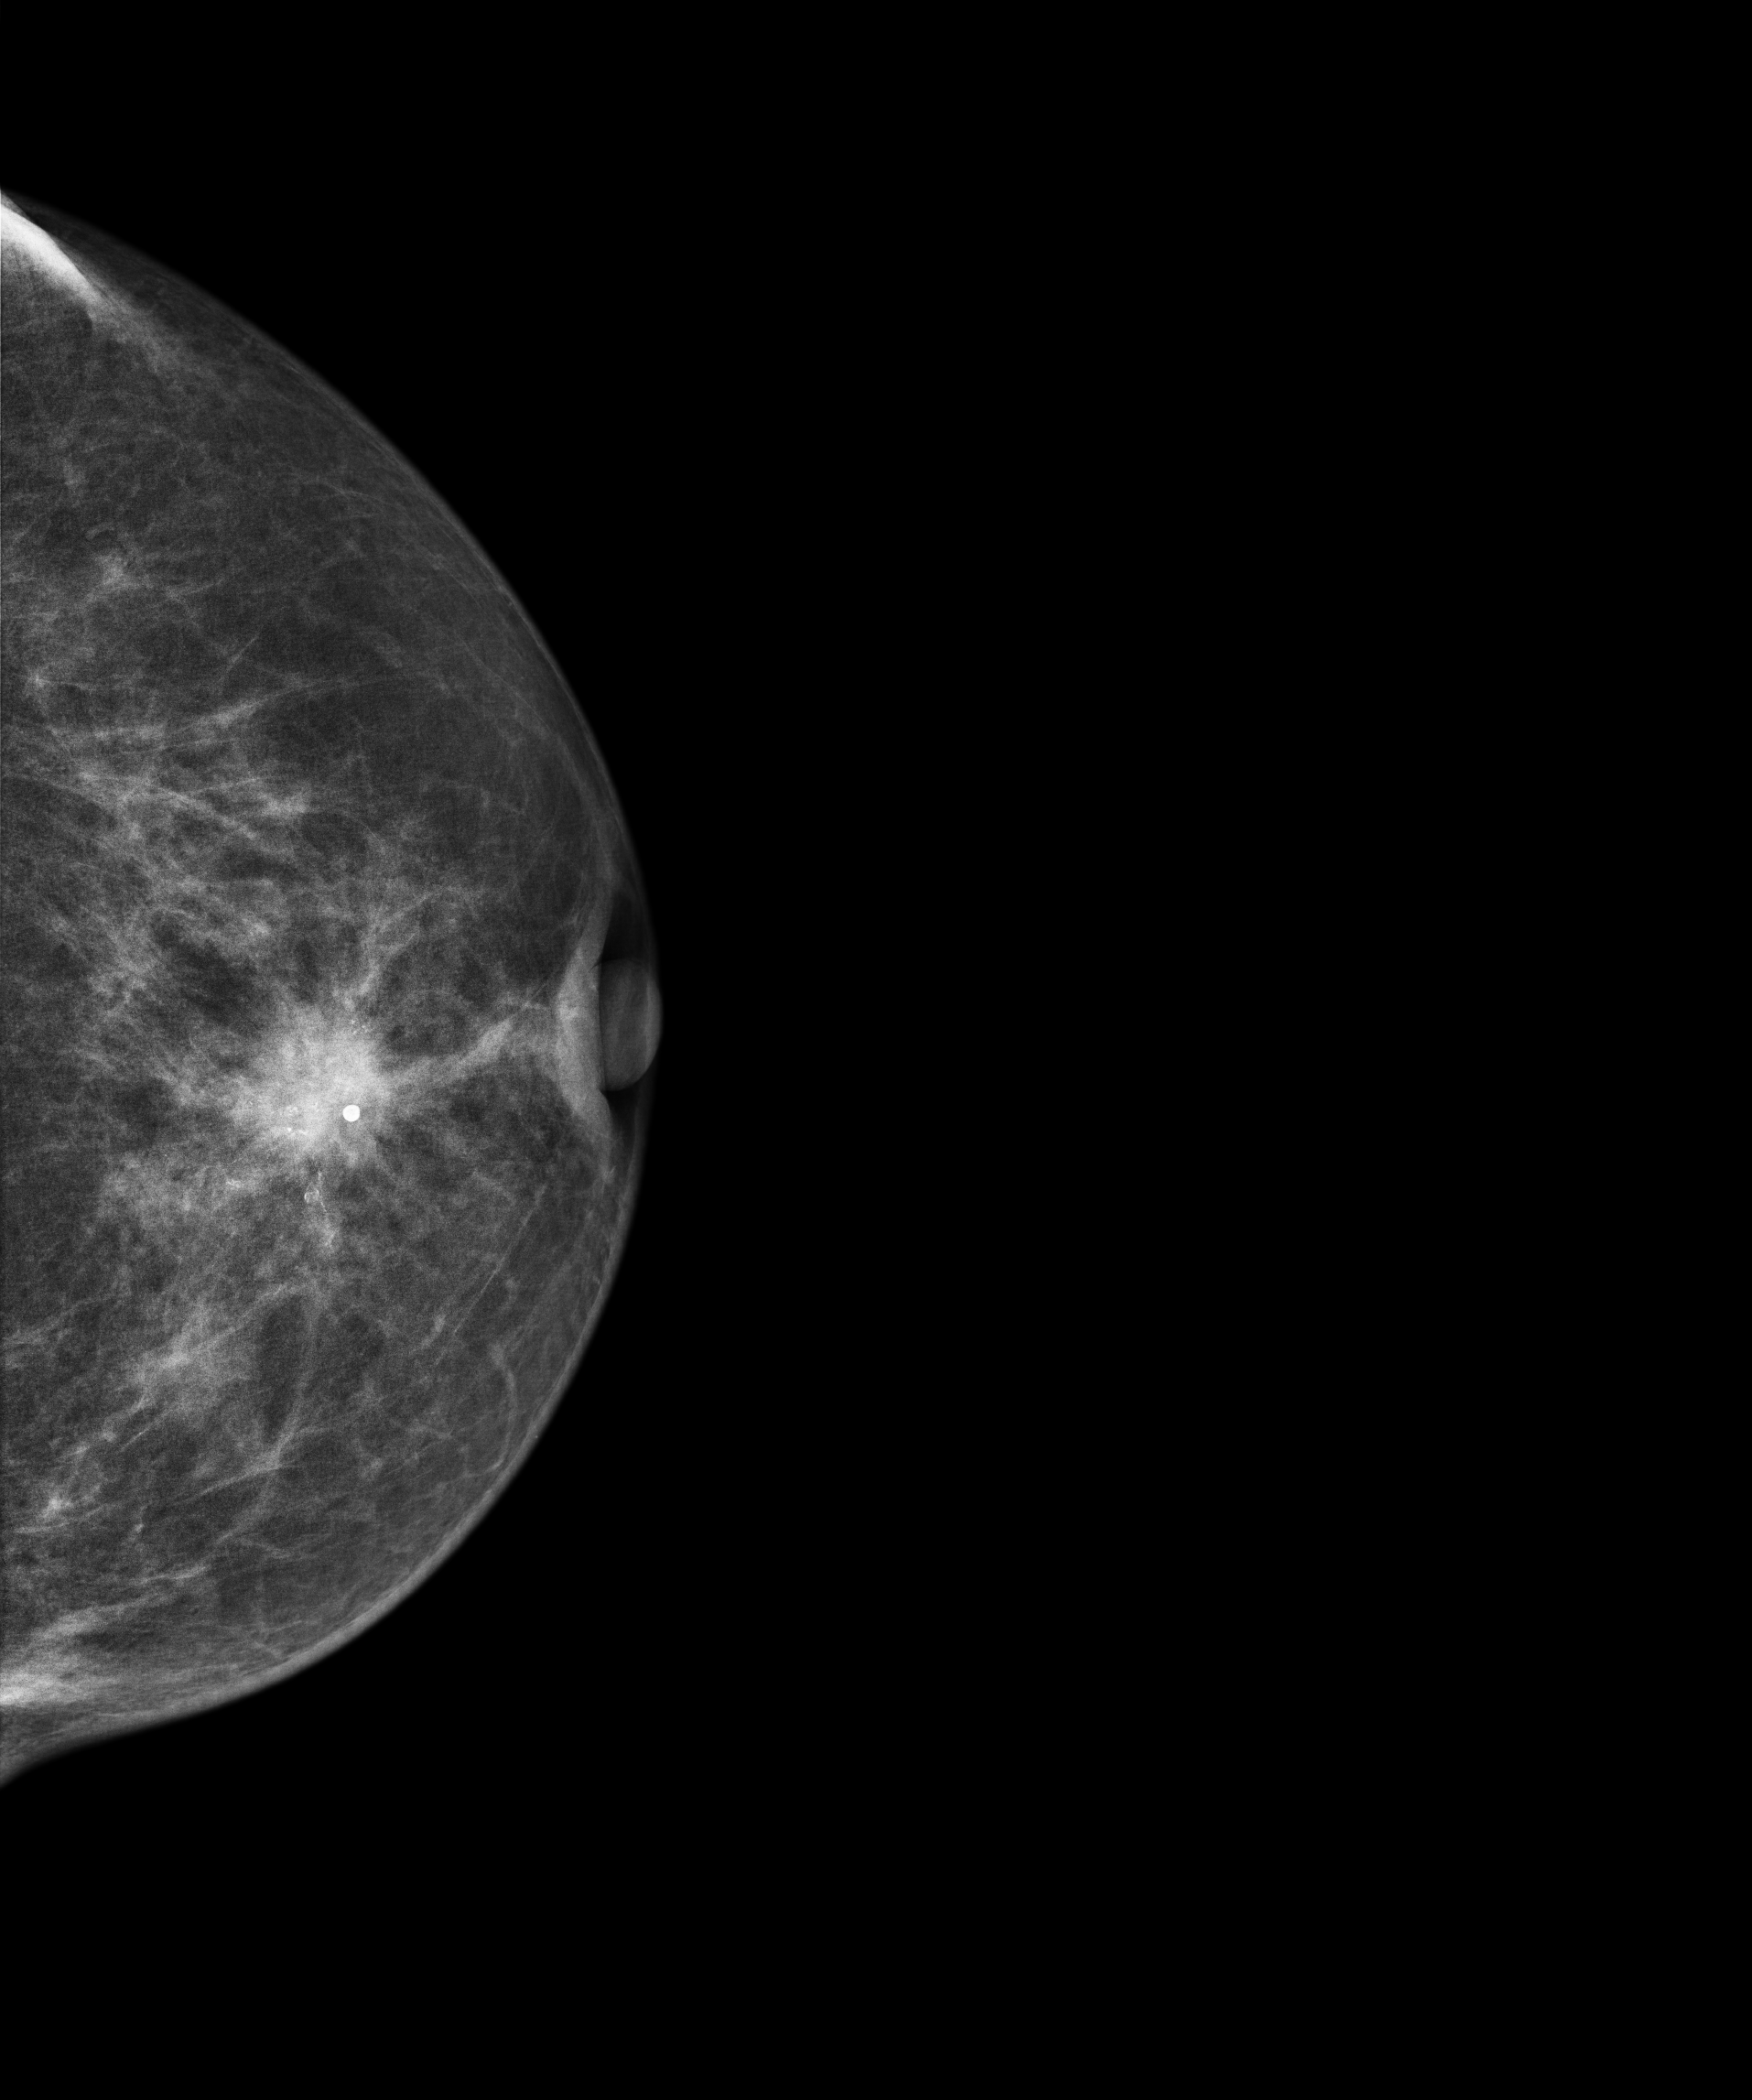
Digital mammography. Left breast, CC projection. 73-year-old patient.
This breast has a mass and calcifications, biopsy-confirmed malignant.